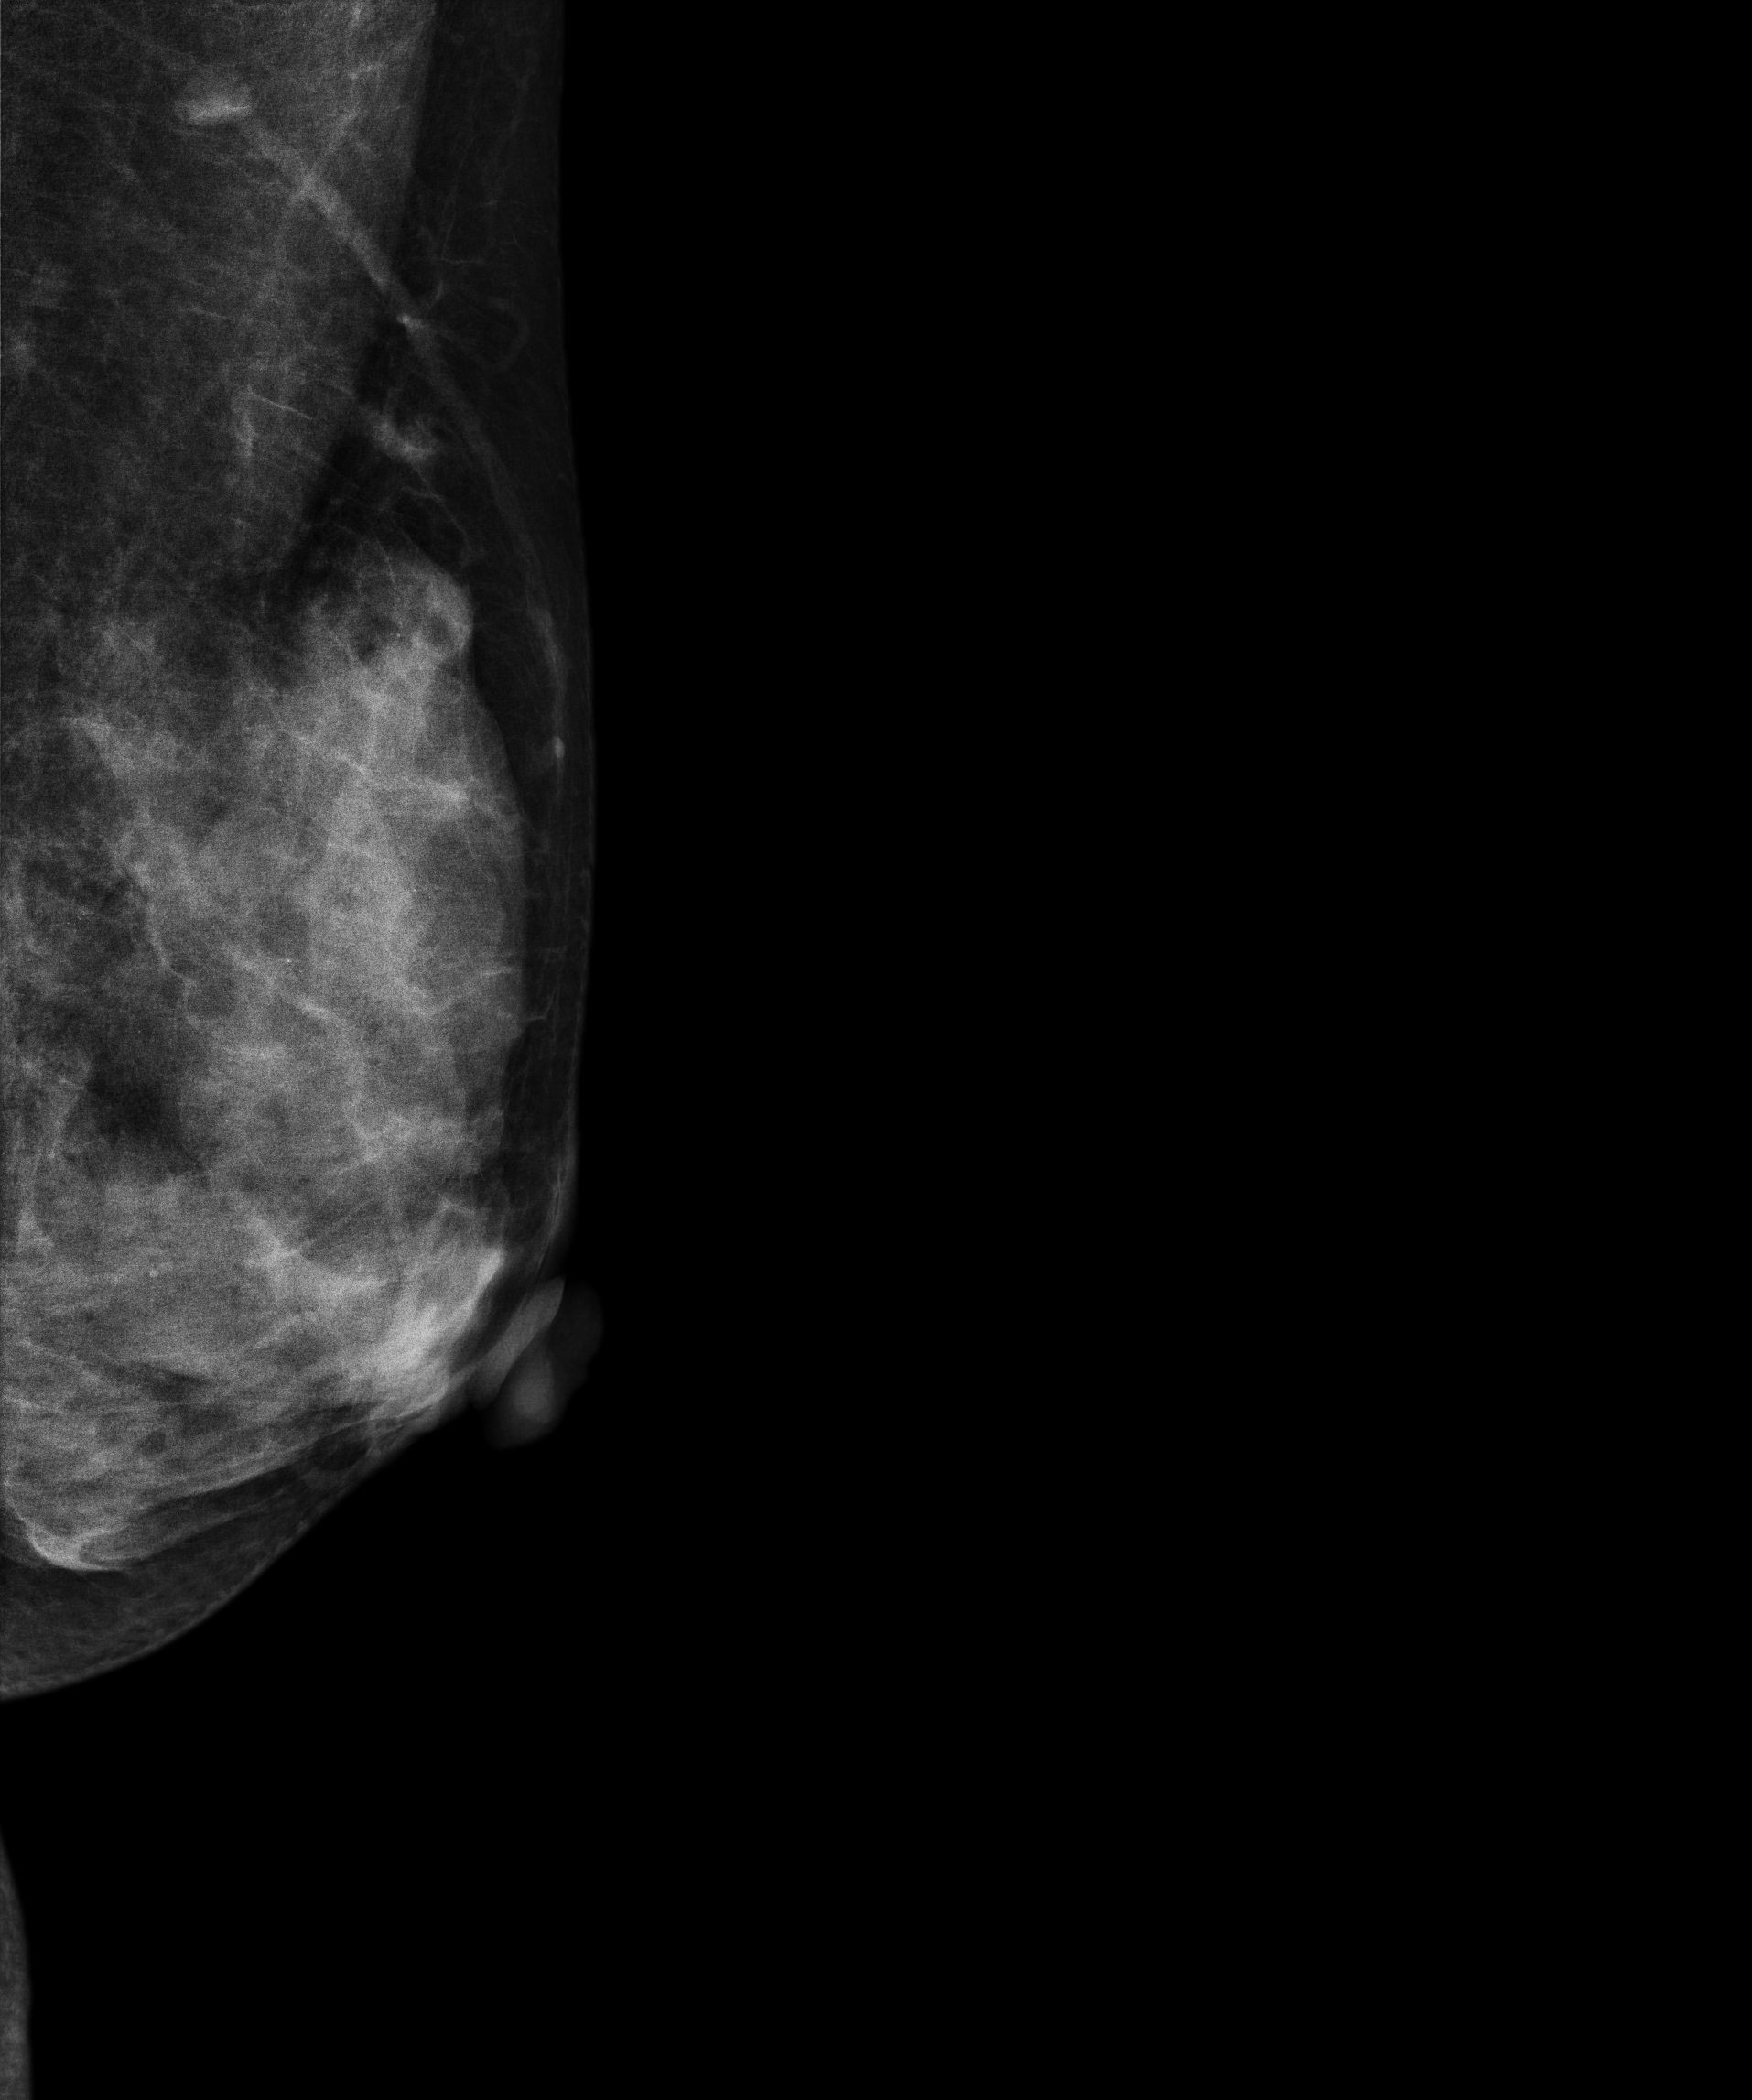
Digital mammography. Left breast, MLO projection. 44 y/o patient.
This breast has calcifications, histologically confirmed benign.